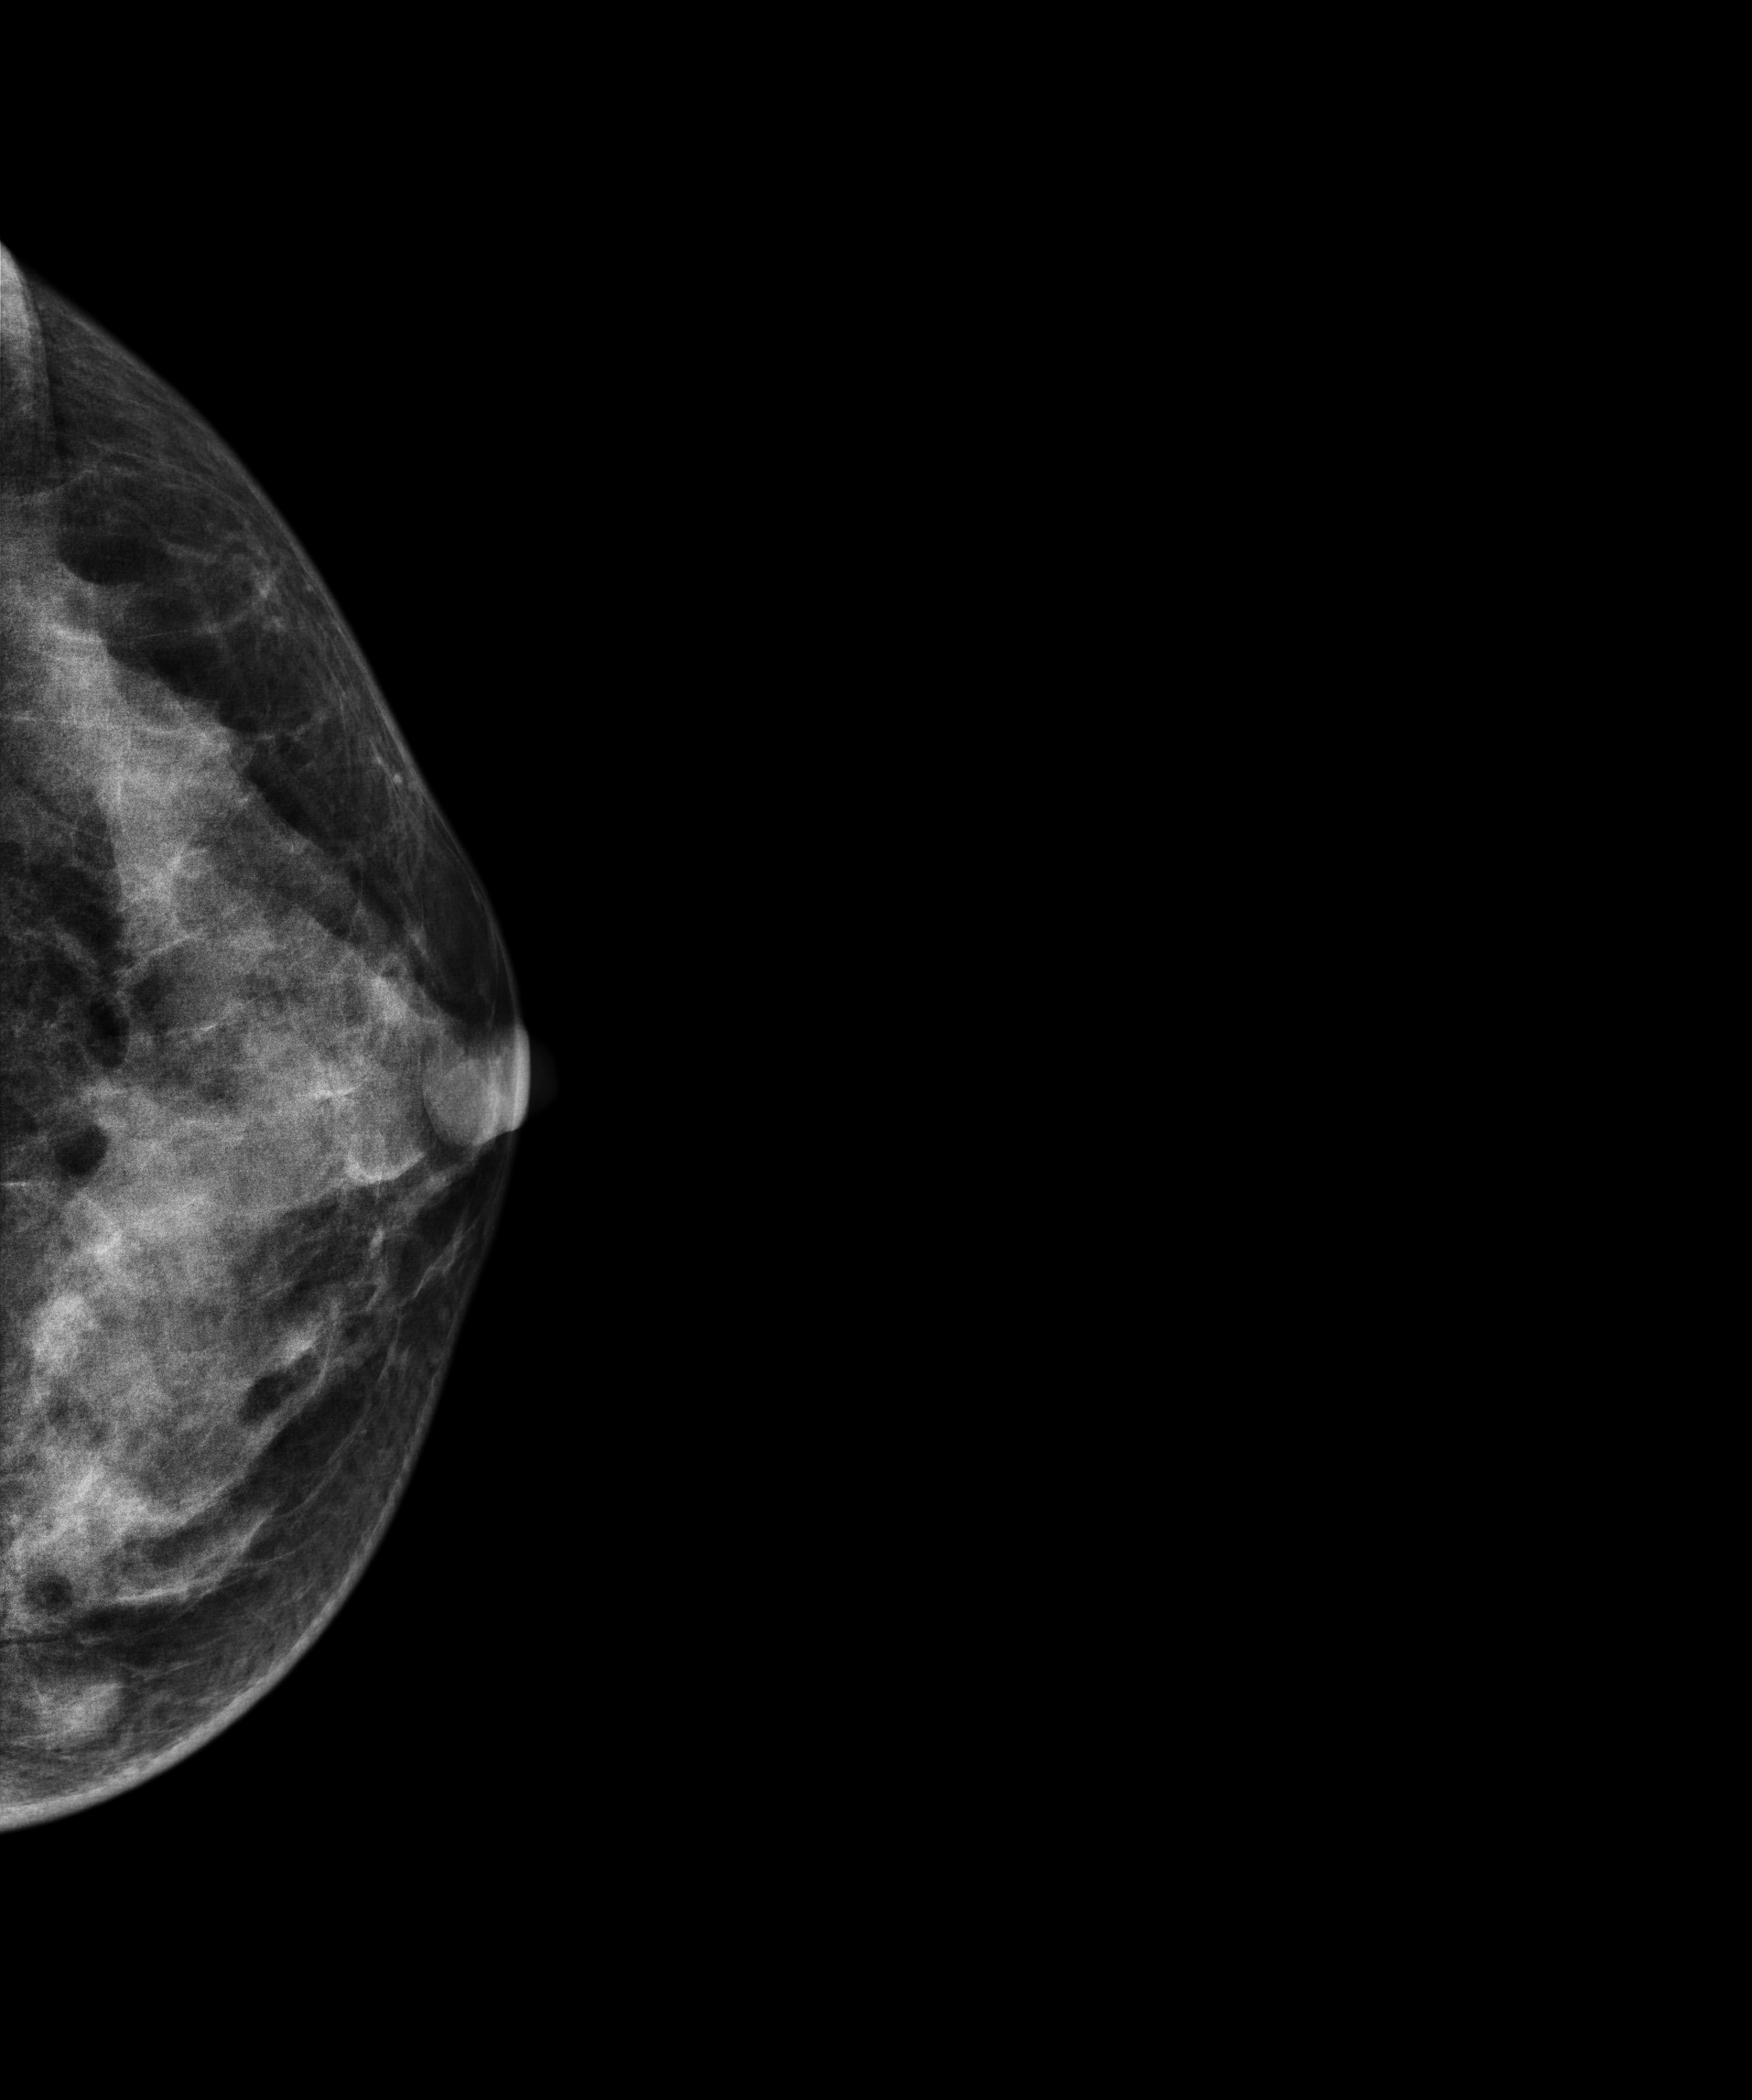
Cranio-caudal mammogram of the left breast. 36 y/o patient.
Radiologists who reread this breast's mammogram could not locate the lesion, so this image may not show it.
This breast has a mass, histologically confirmed benign.